Cranio-caudal mammogram of the left breast. Patient age 42.
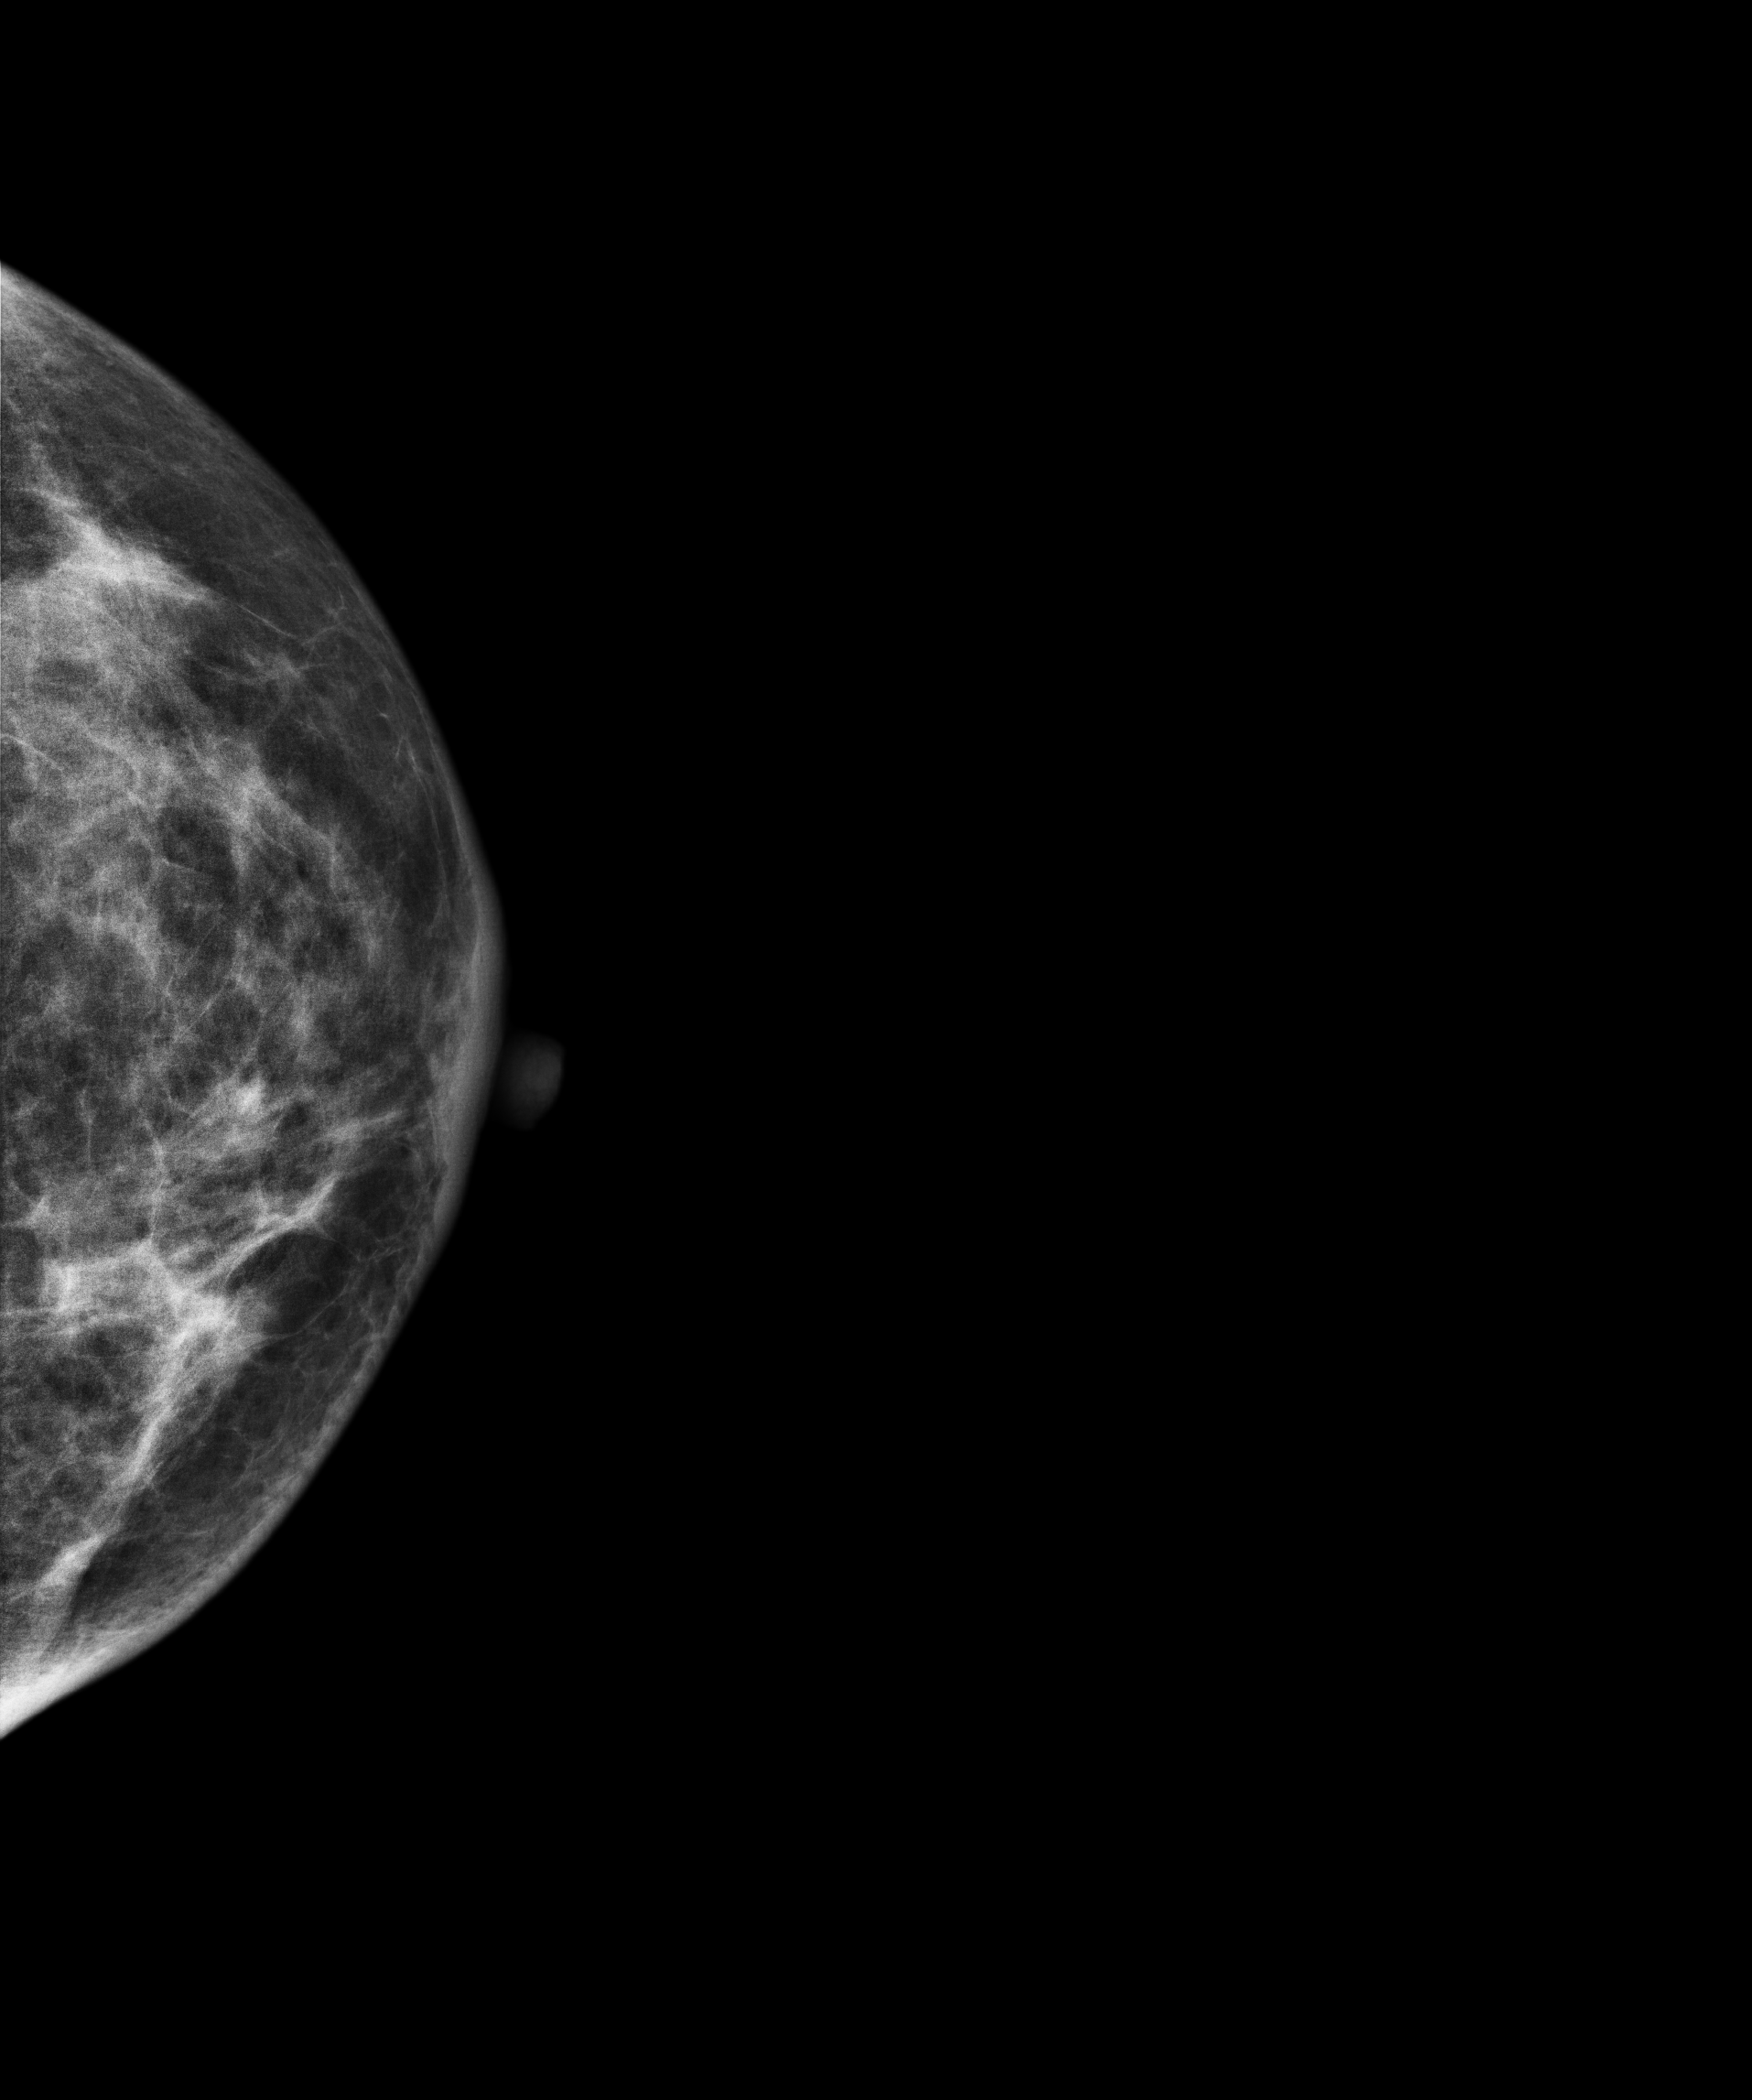
This breast has a mass, biopsy-proven malignant. Molecular subtype: luminal B.